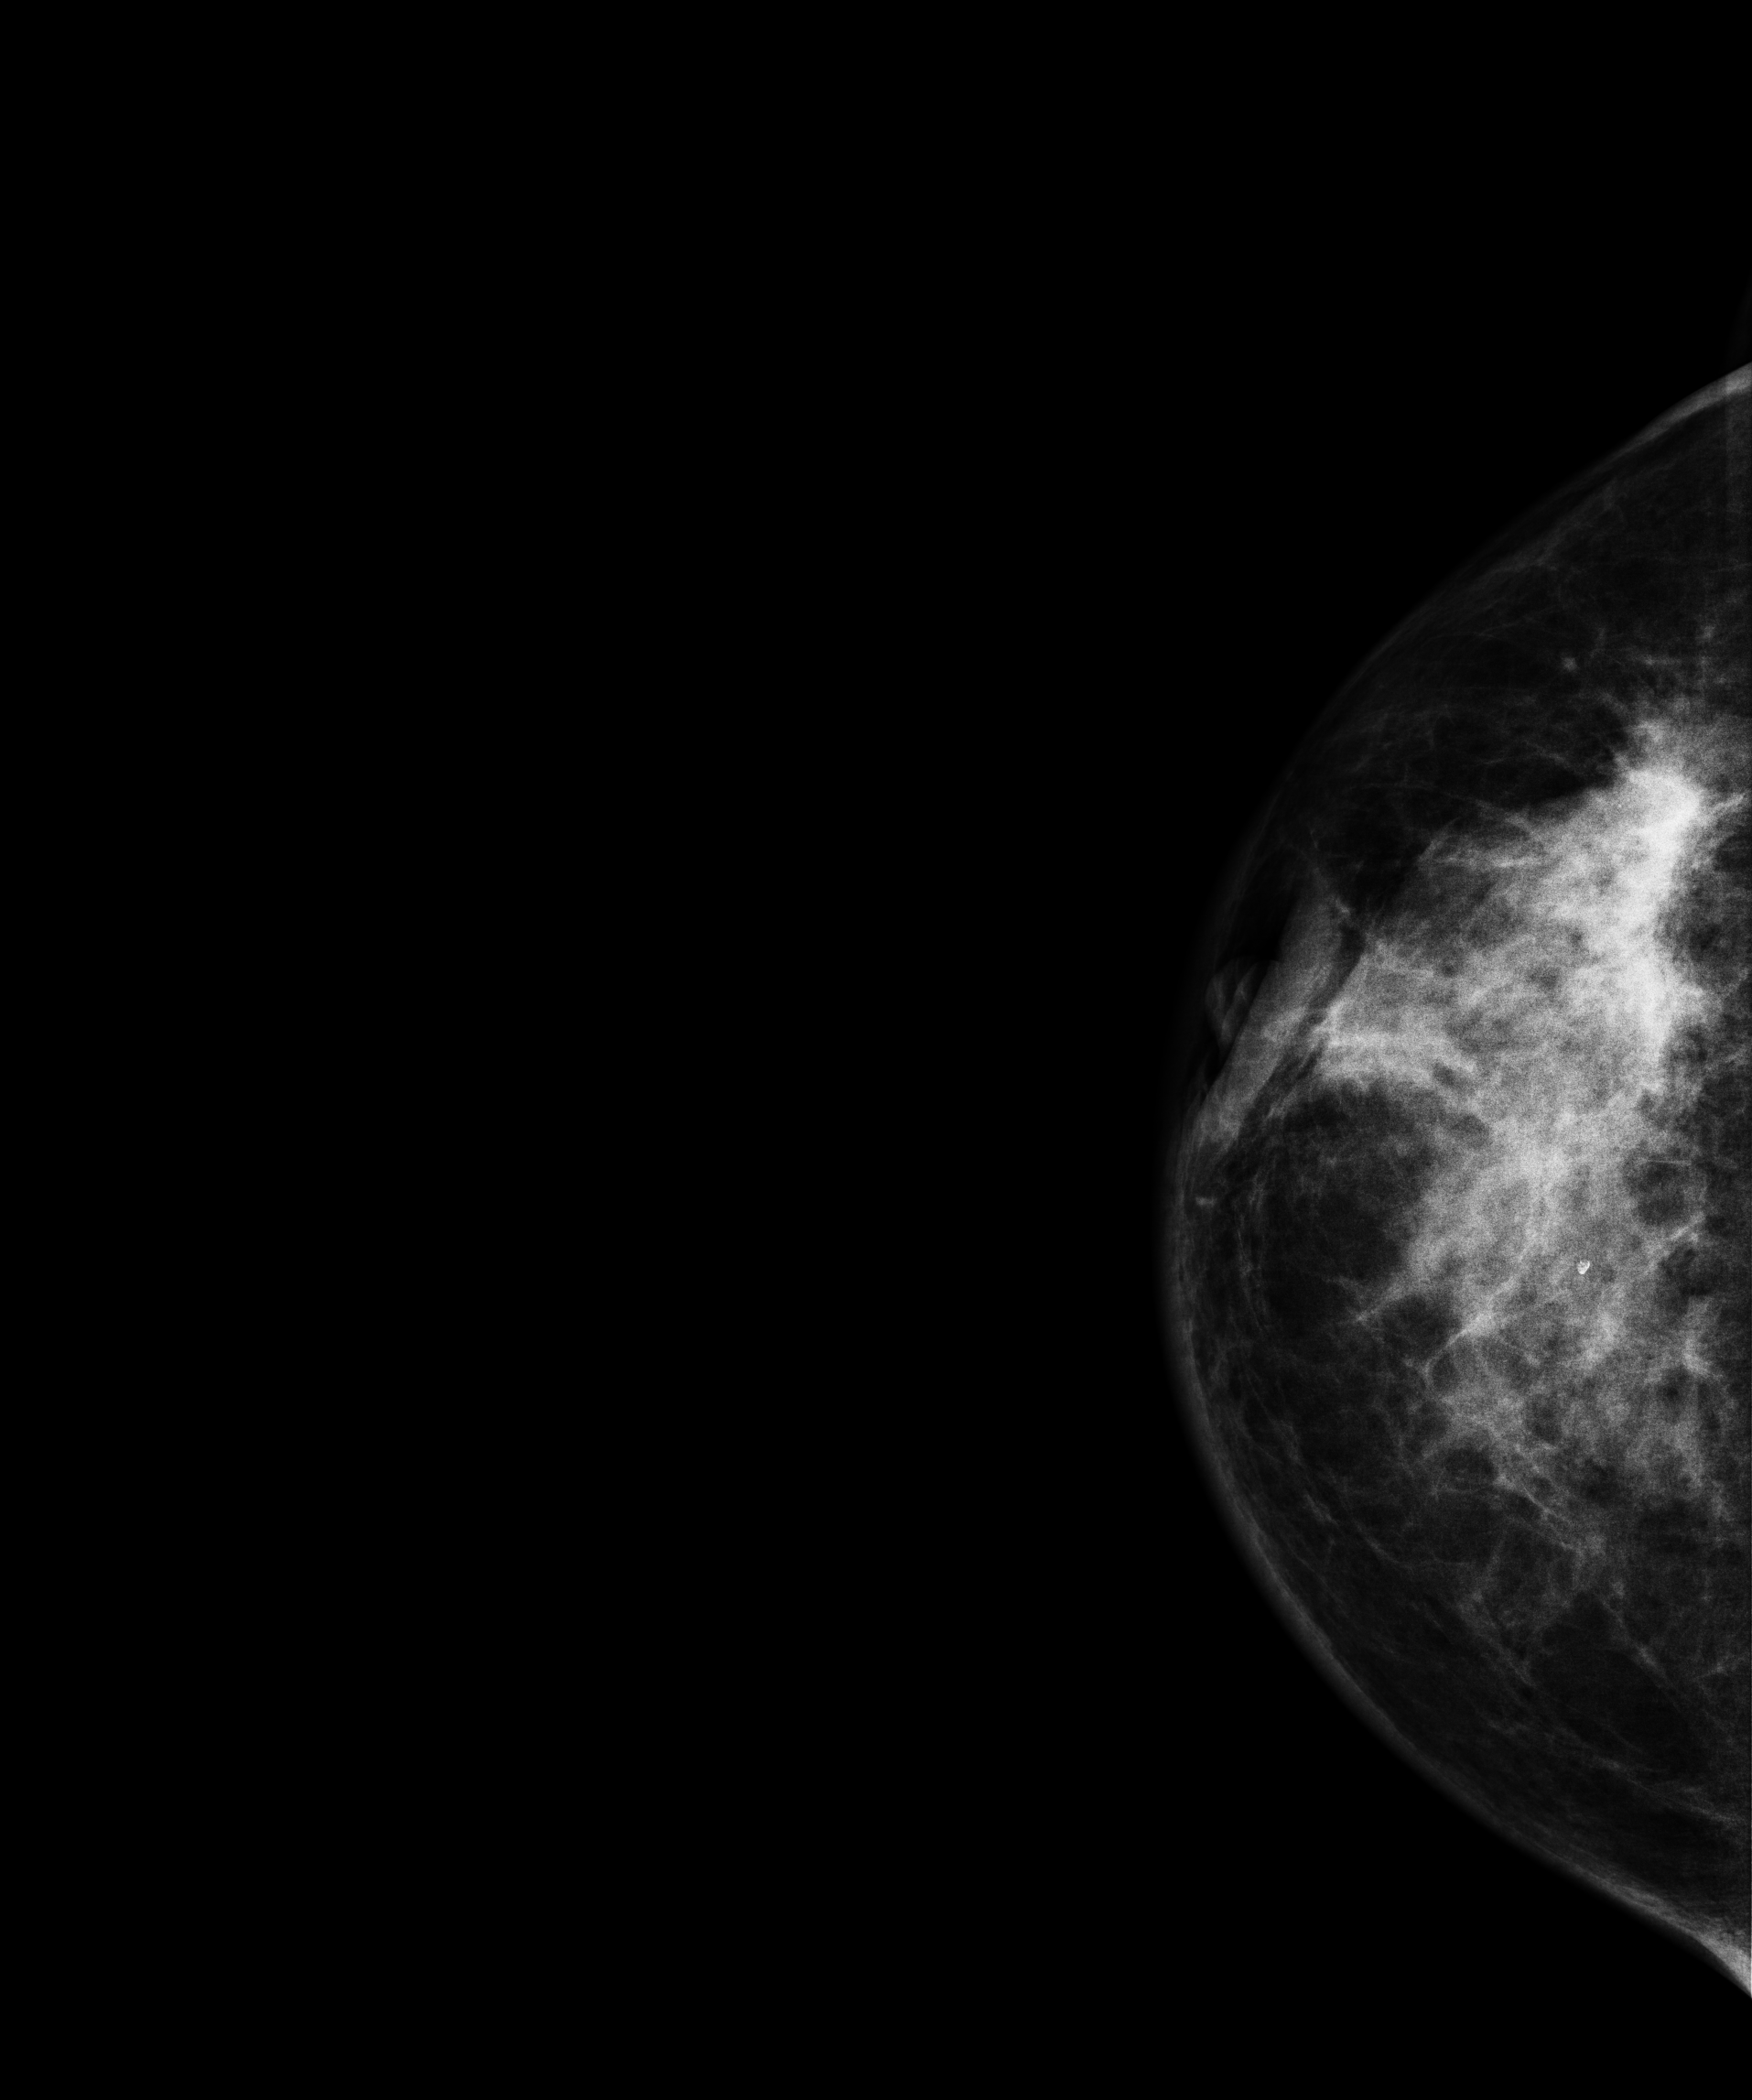
Right-breast mammogram, CC. 62 y/o patient.
This breast has a mass, histologically confirmed malignant.